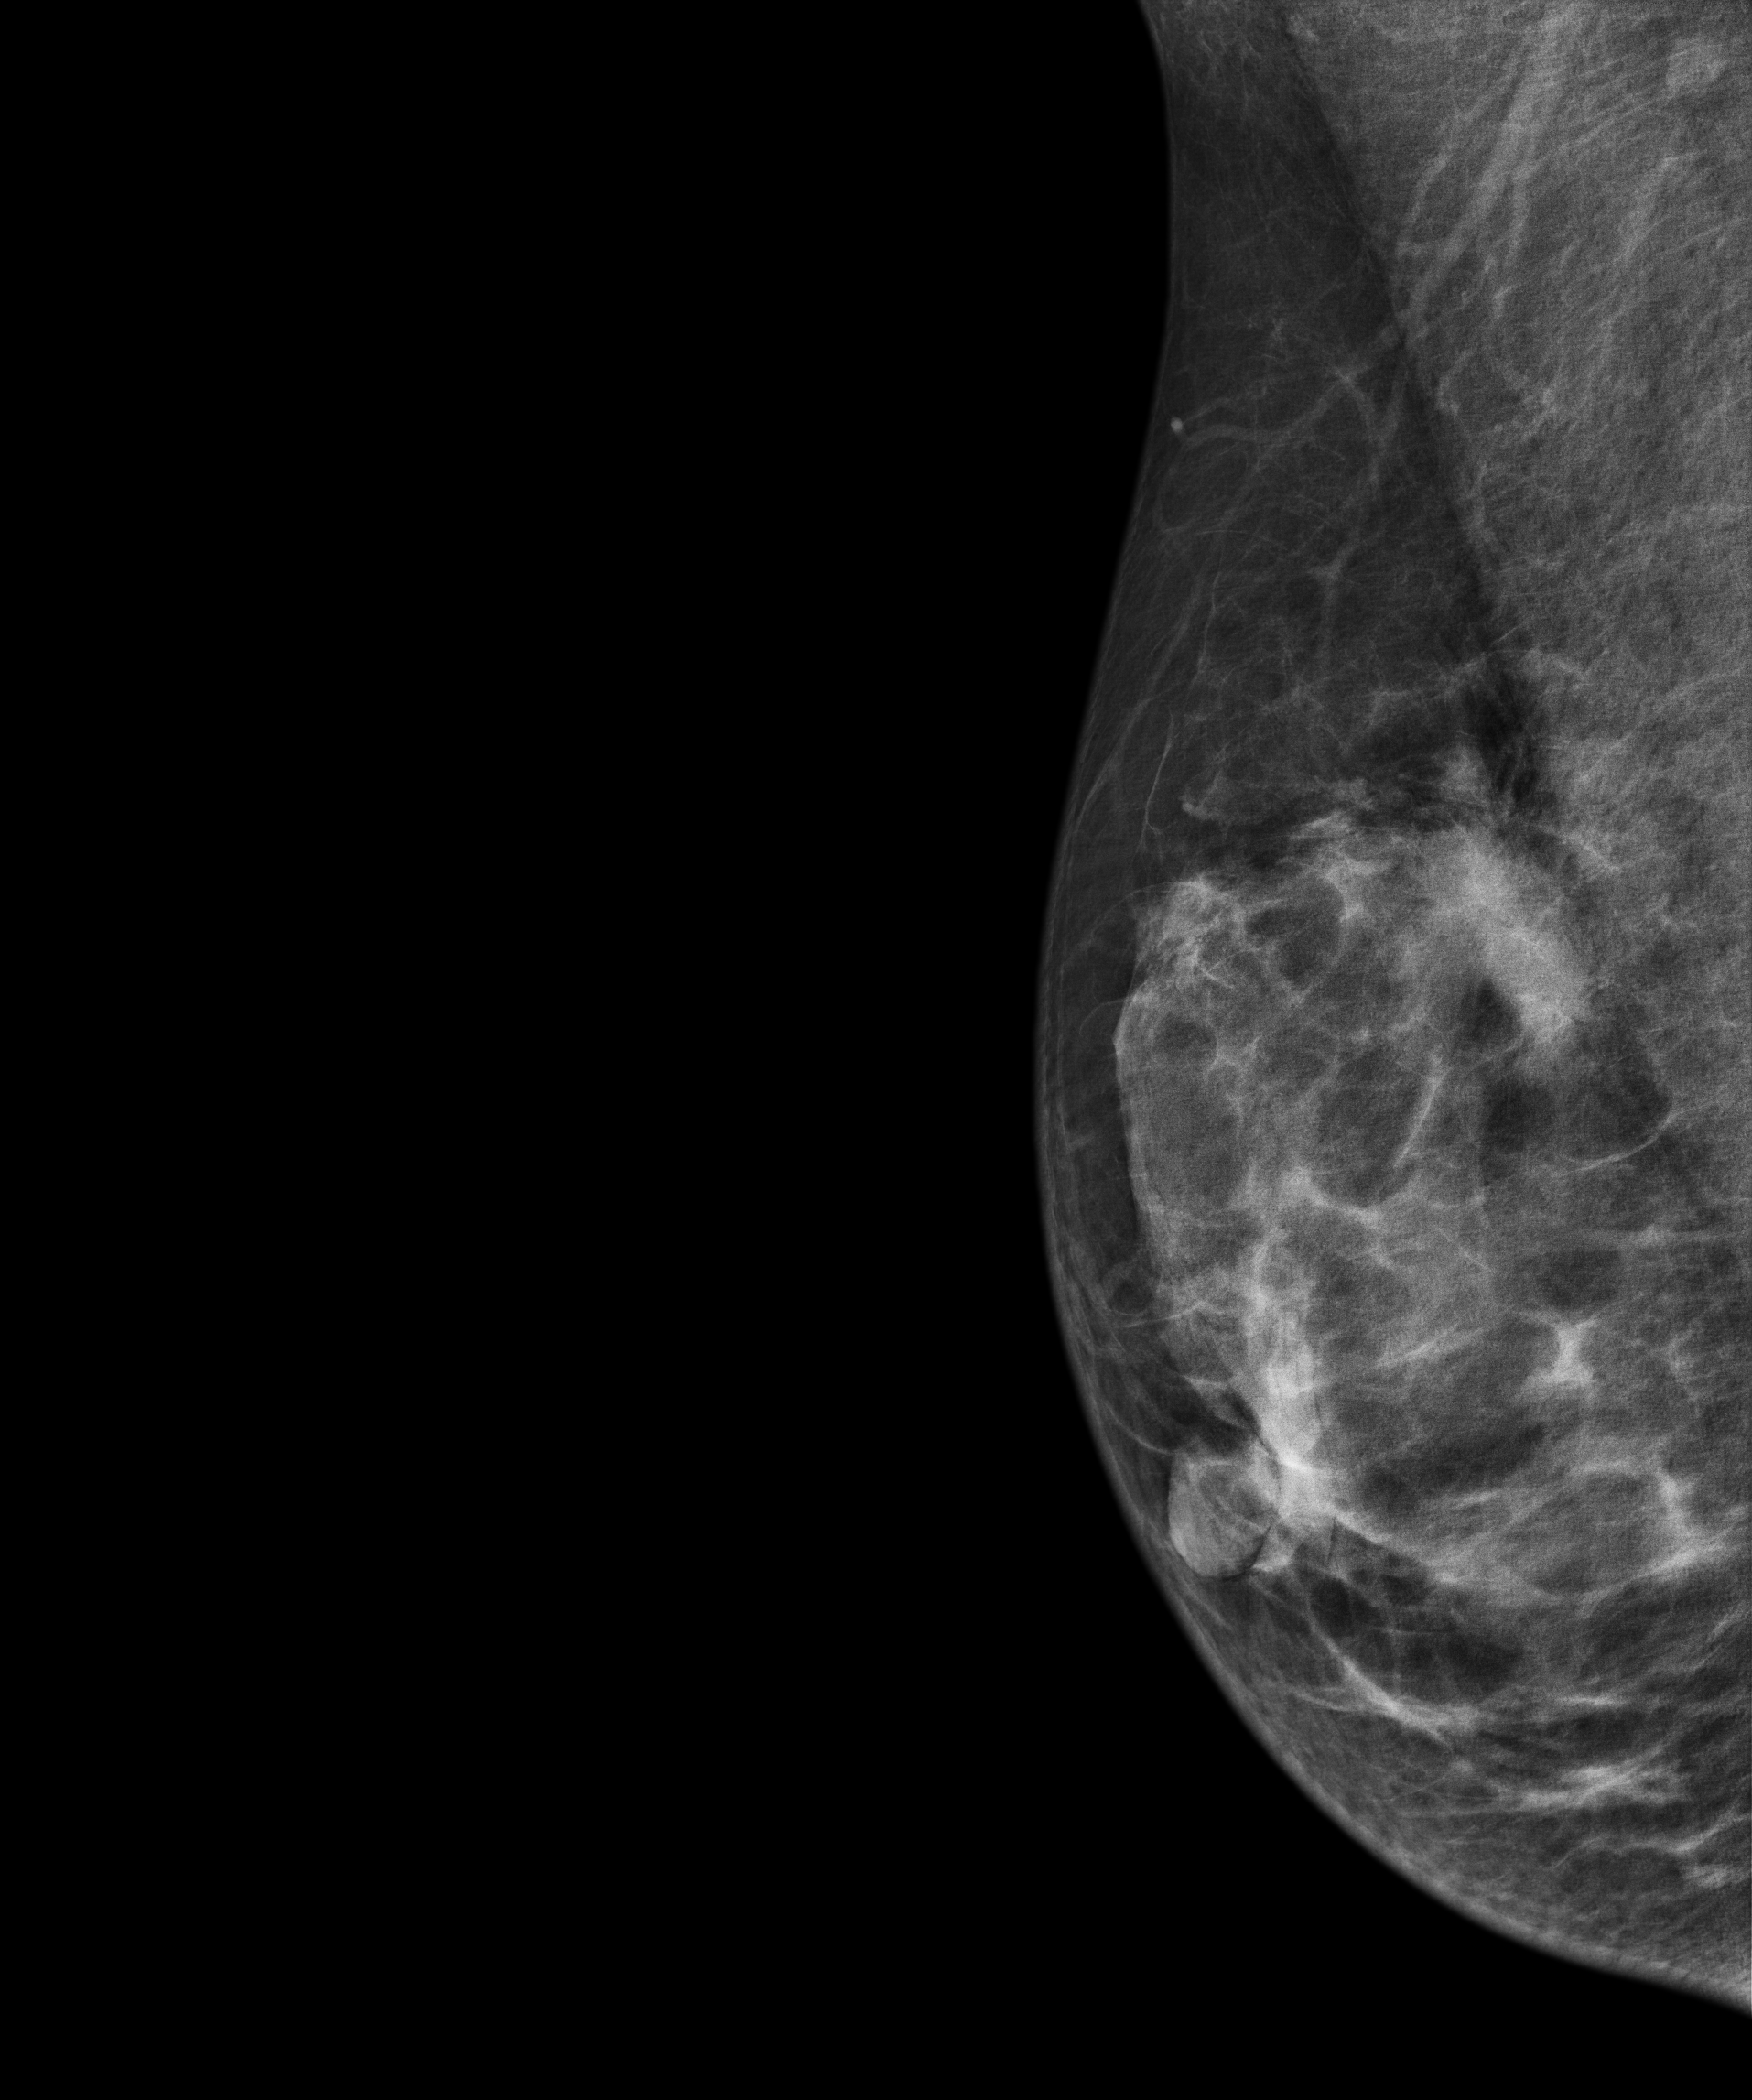
Right-breast mammogram, MLO. 34-year-old patient.
This breast has a mass, biopsy-proven malignant. Molecular subtype: luminal B.